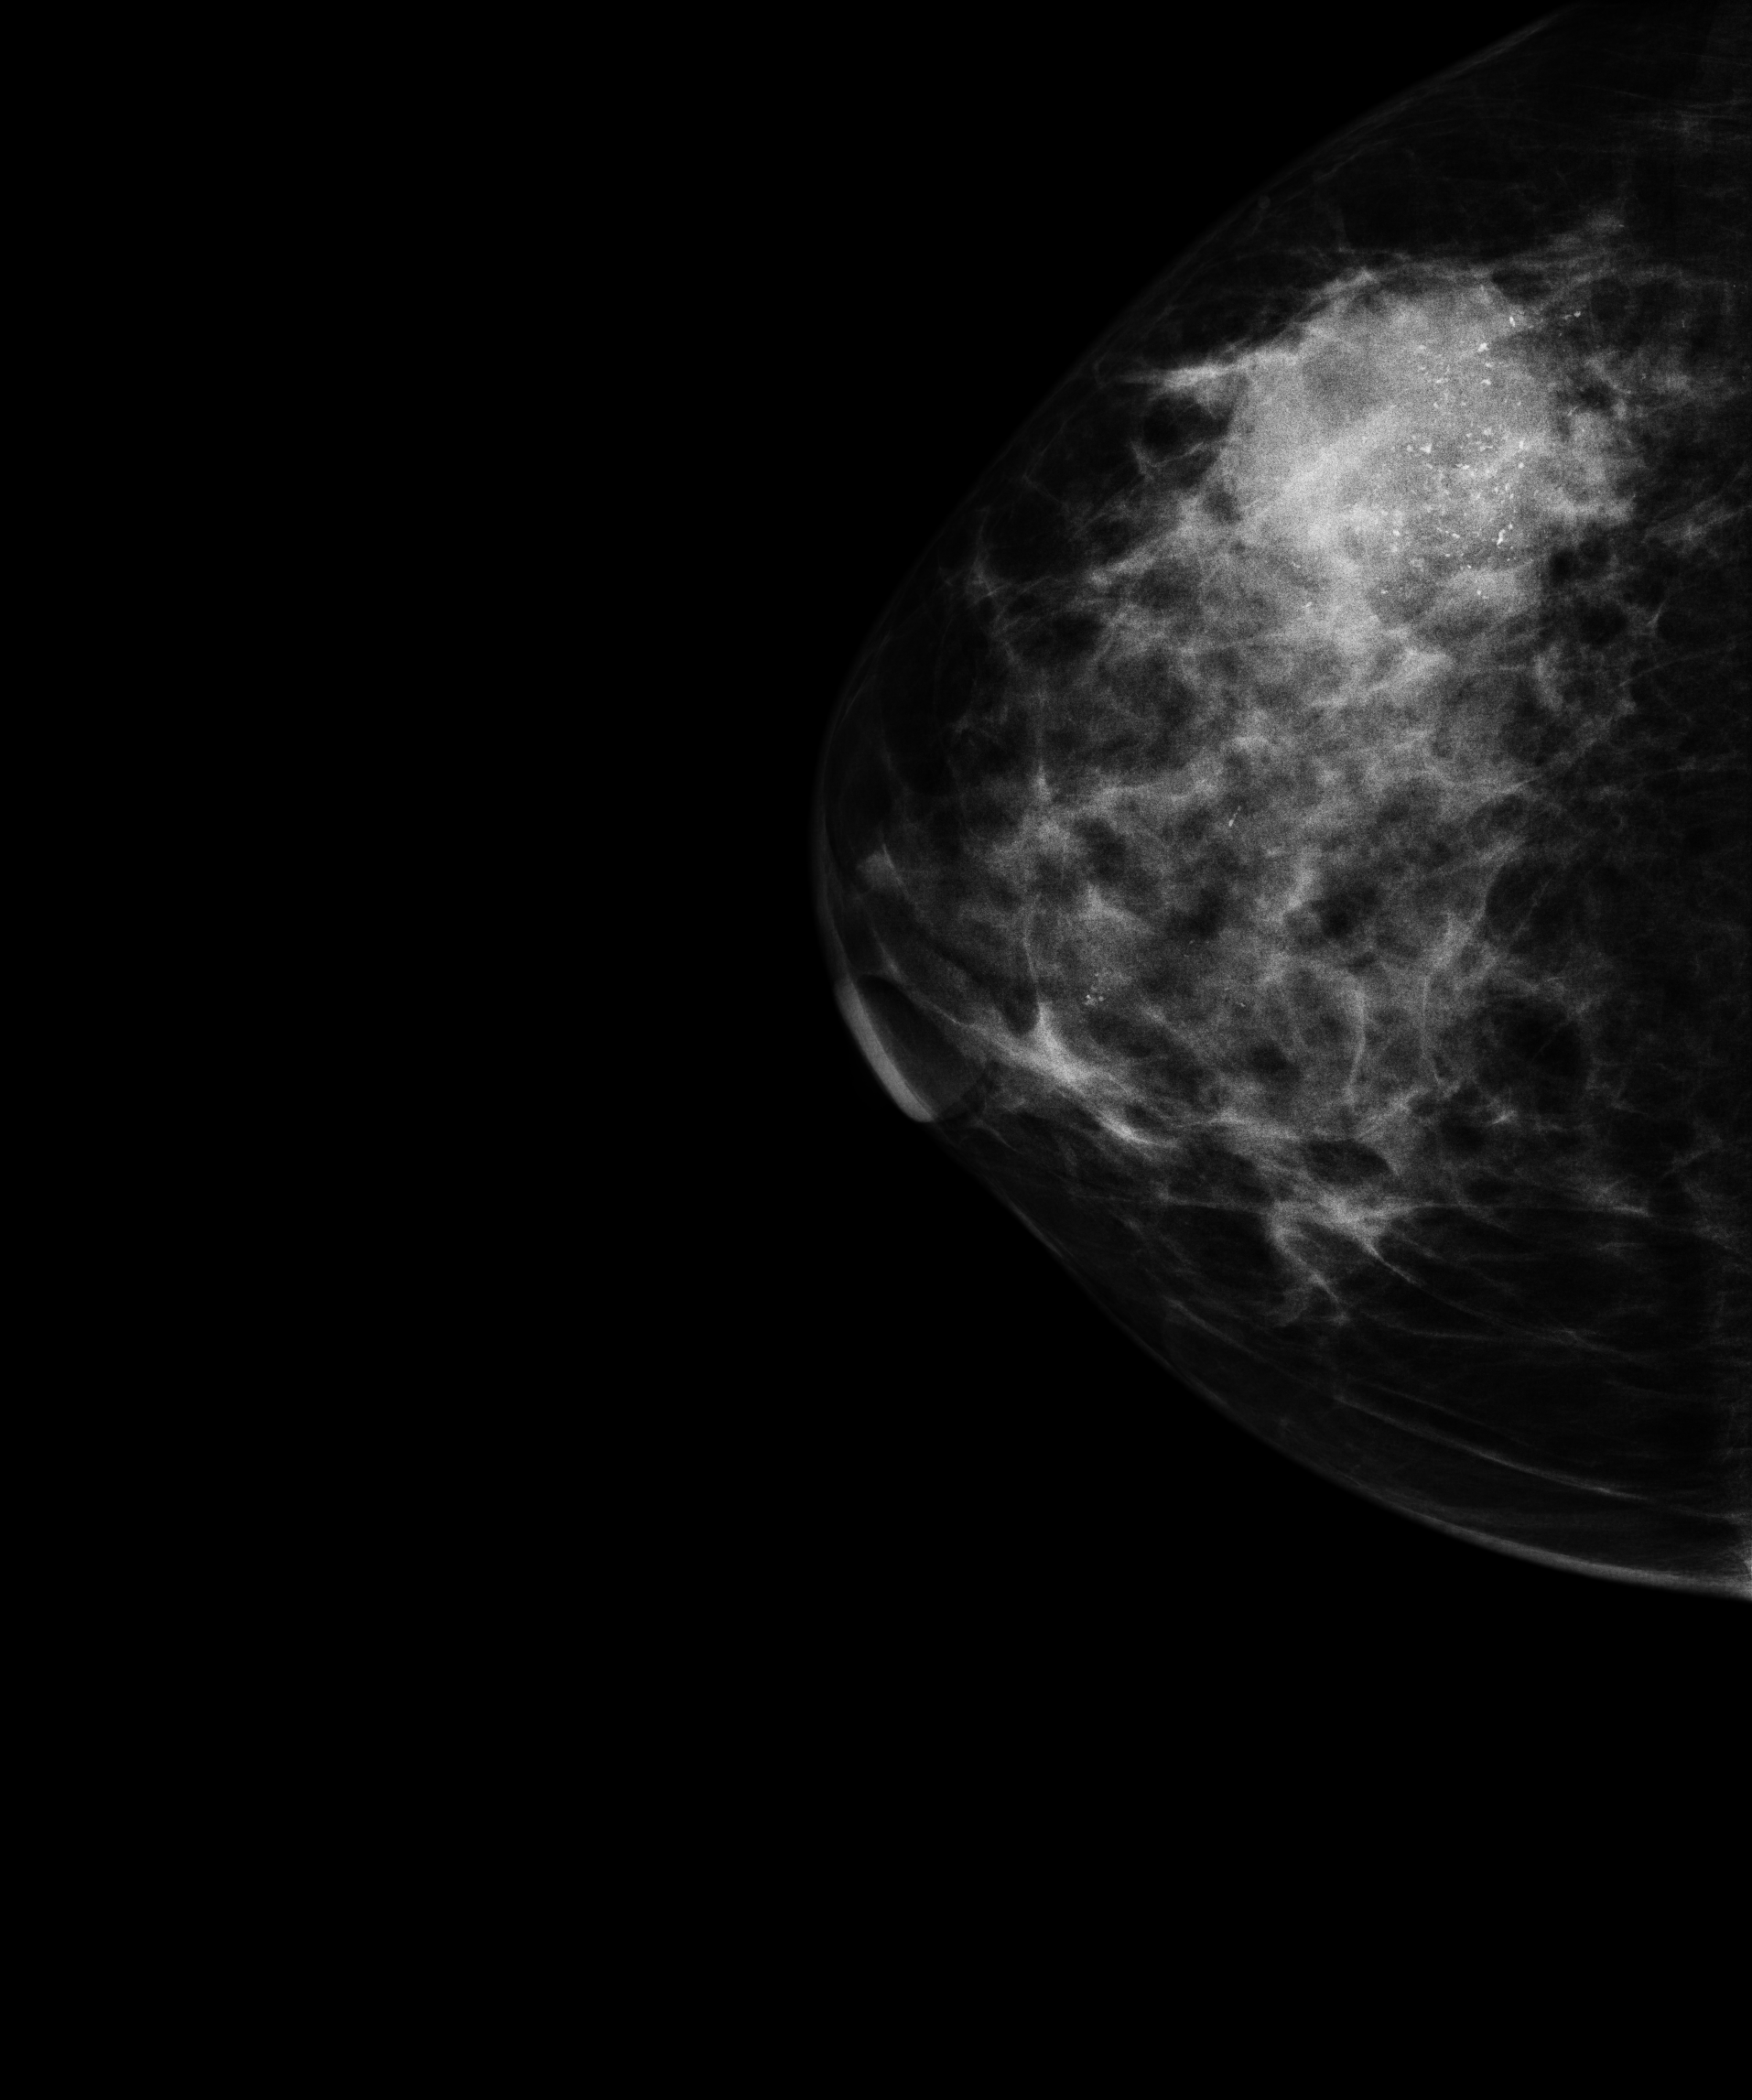
Mammogram, right breast, cranio-caudal view. Patient age 54.
This breast has a mass and calcifications, pathology-confirmed malignant. Molecular subtype: luminal B.